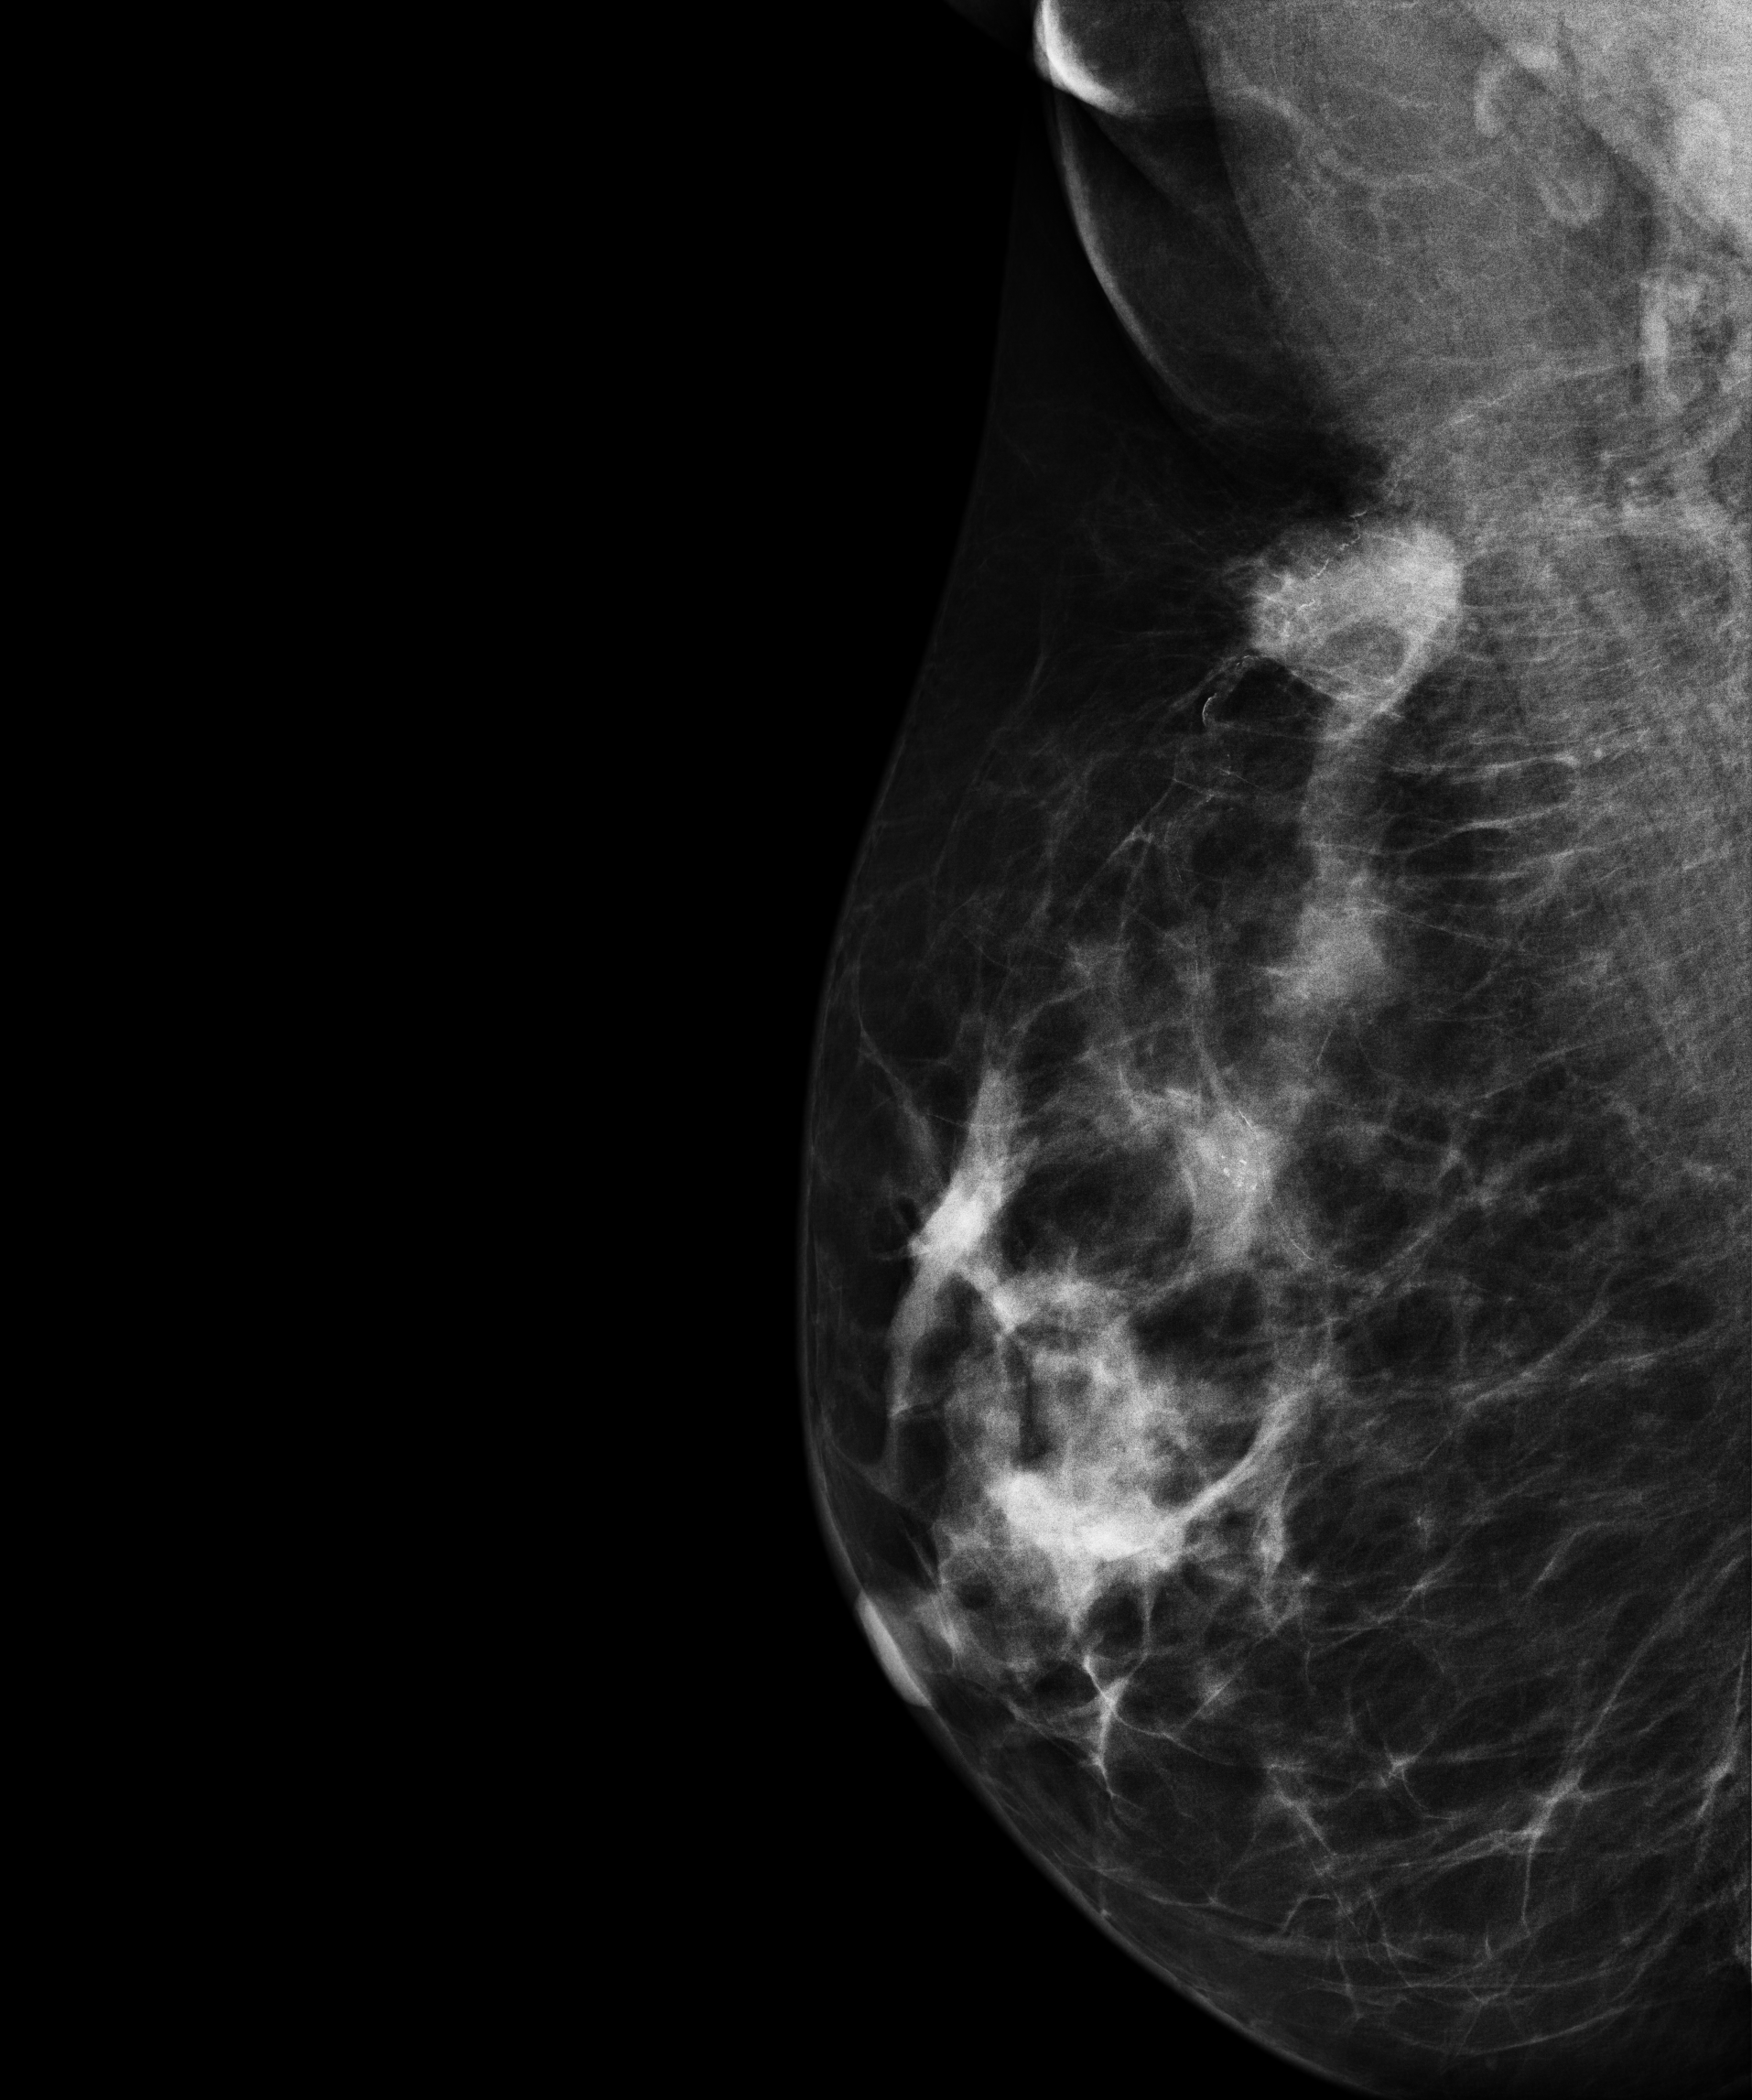
Right-breast mammogram, MLO. Patient age 60.
This breast has a mass and calcifications, histologically confirmed malignant. Molecular subtype: luminal B.